Mammogram, left breast, CC view. 49 y/o patient.
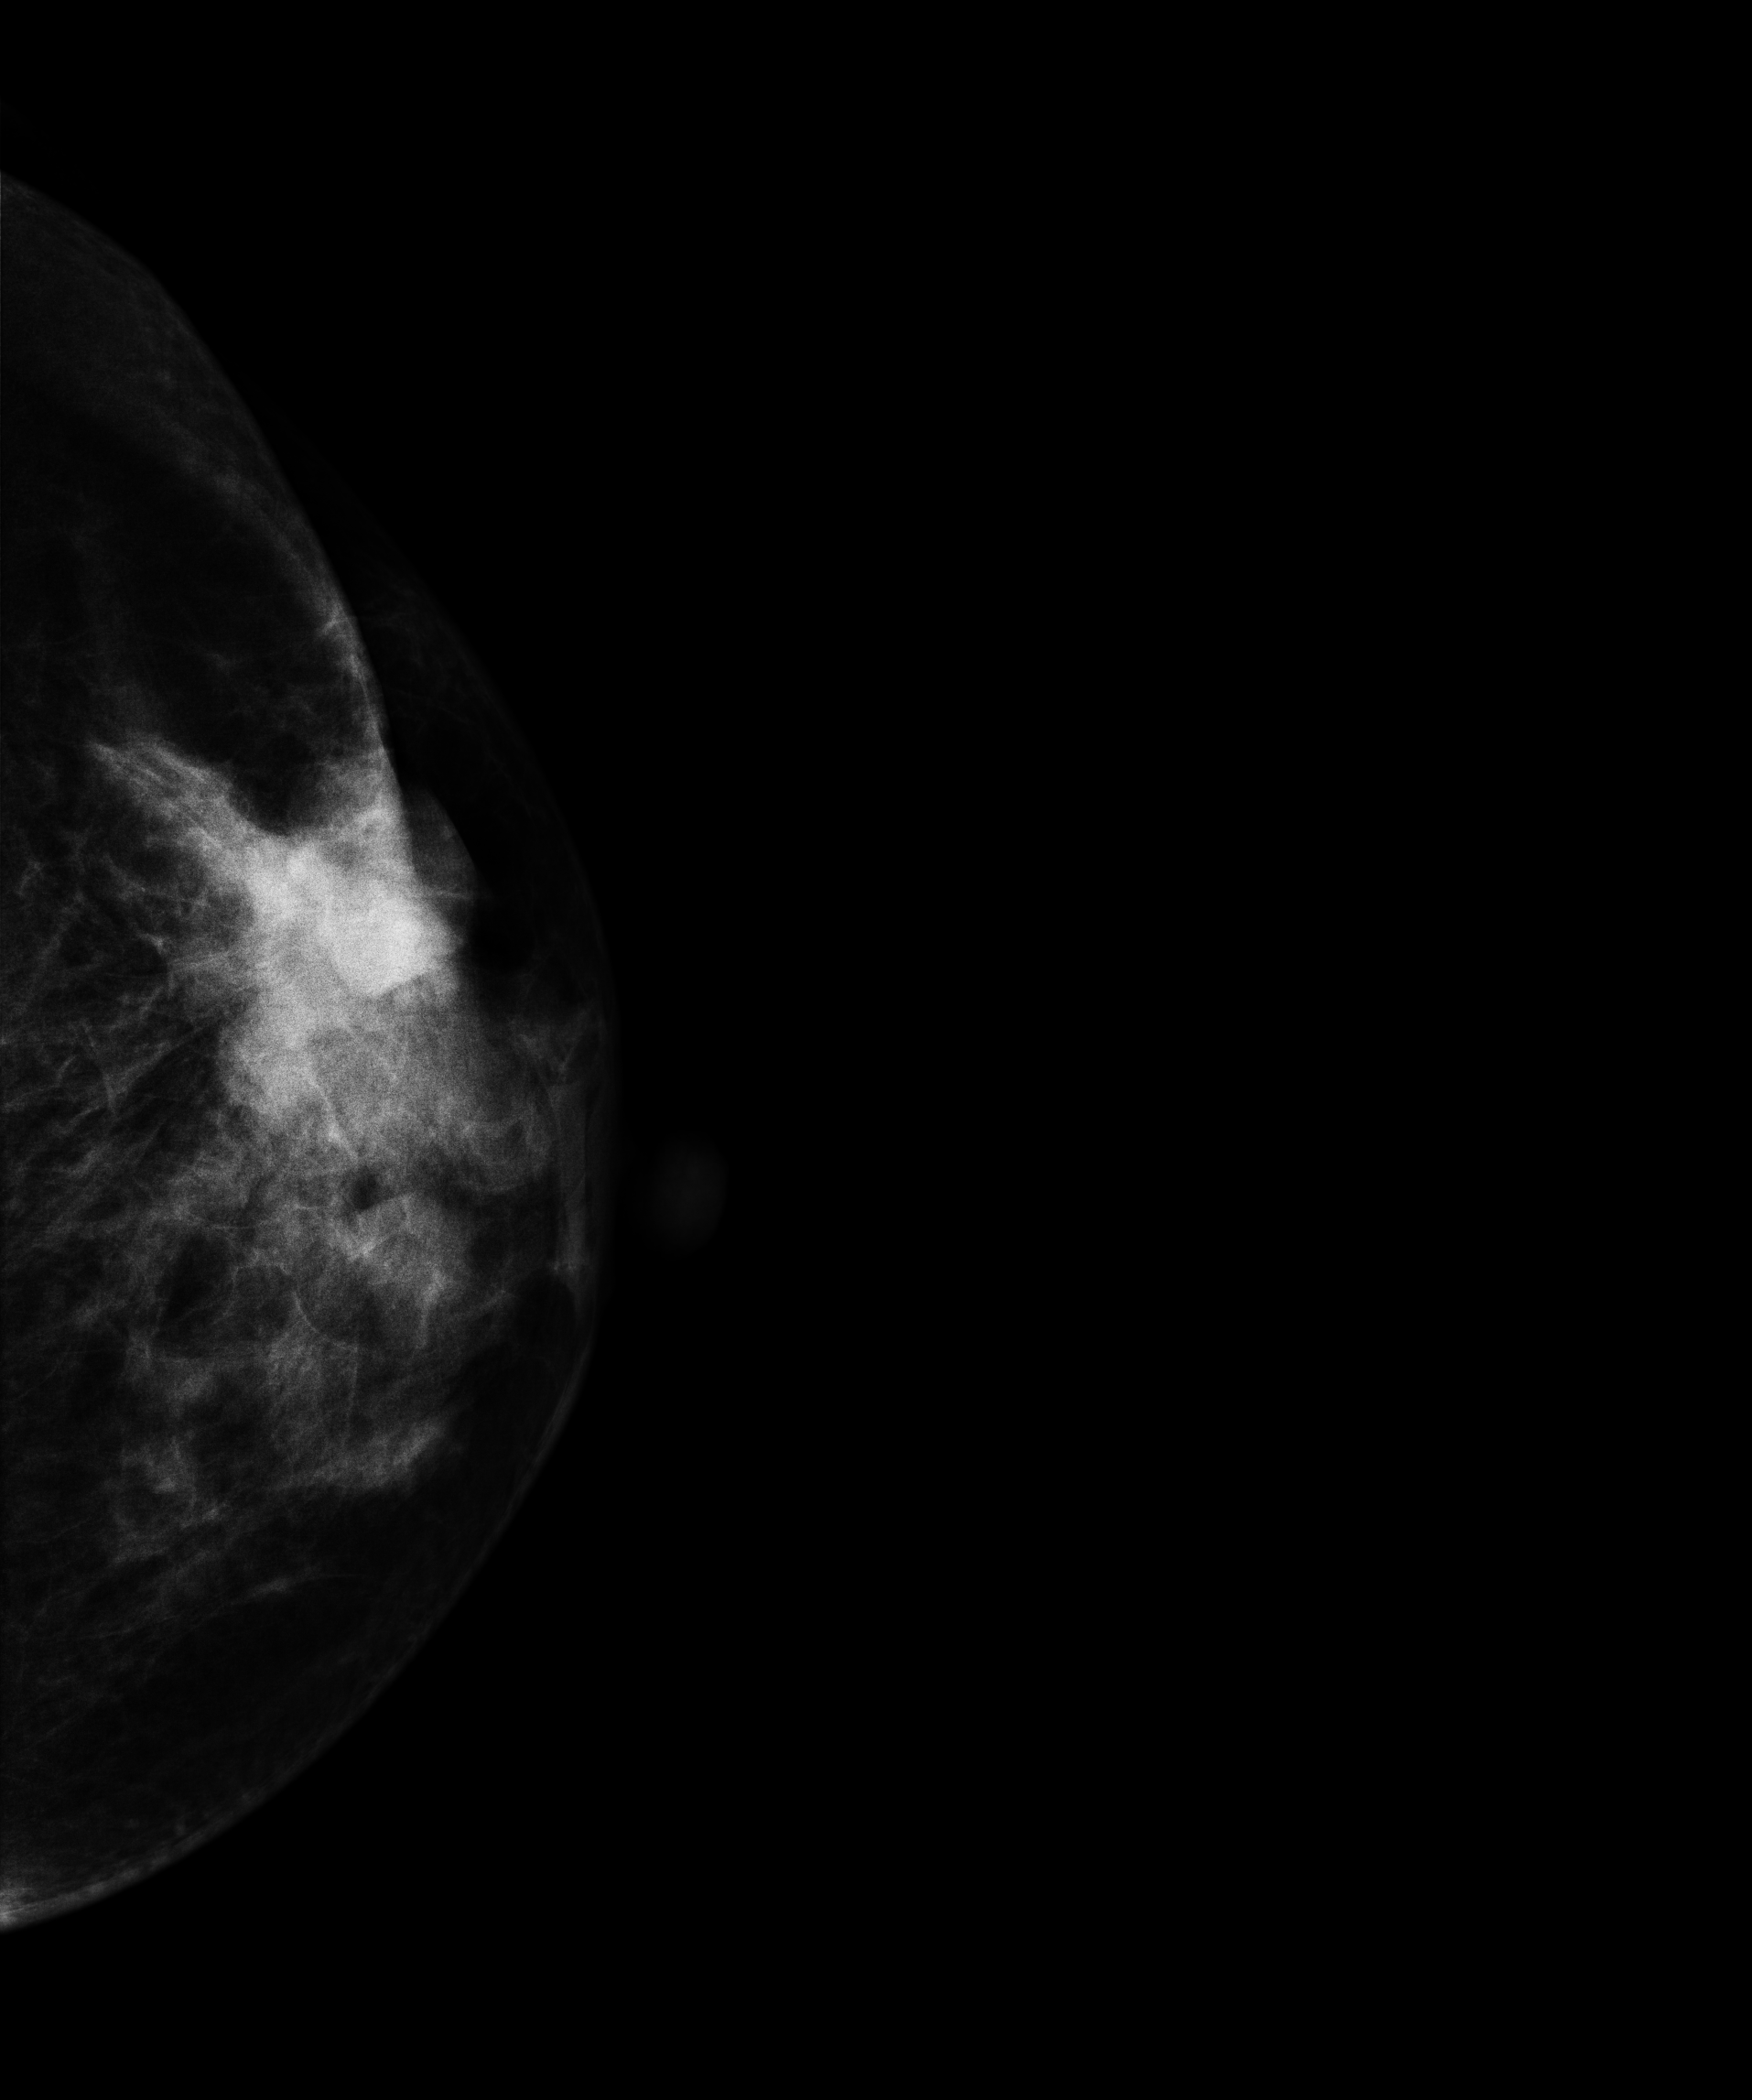
This breast has a mass, biopsy-confirmed malignant.